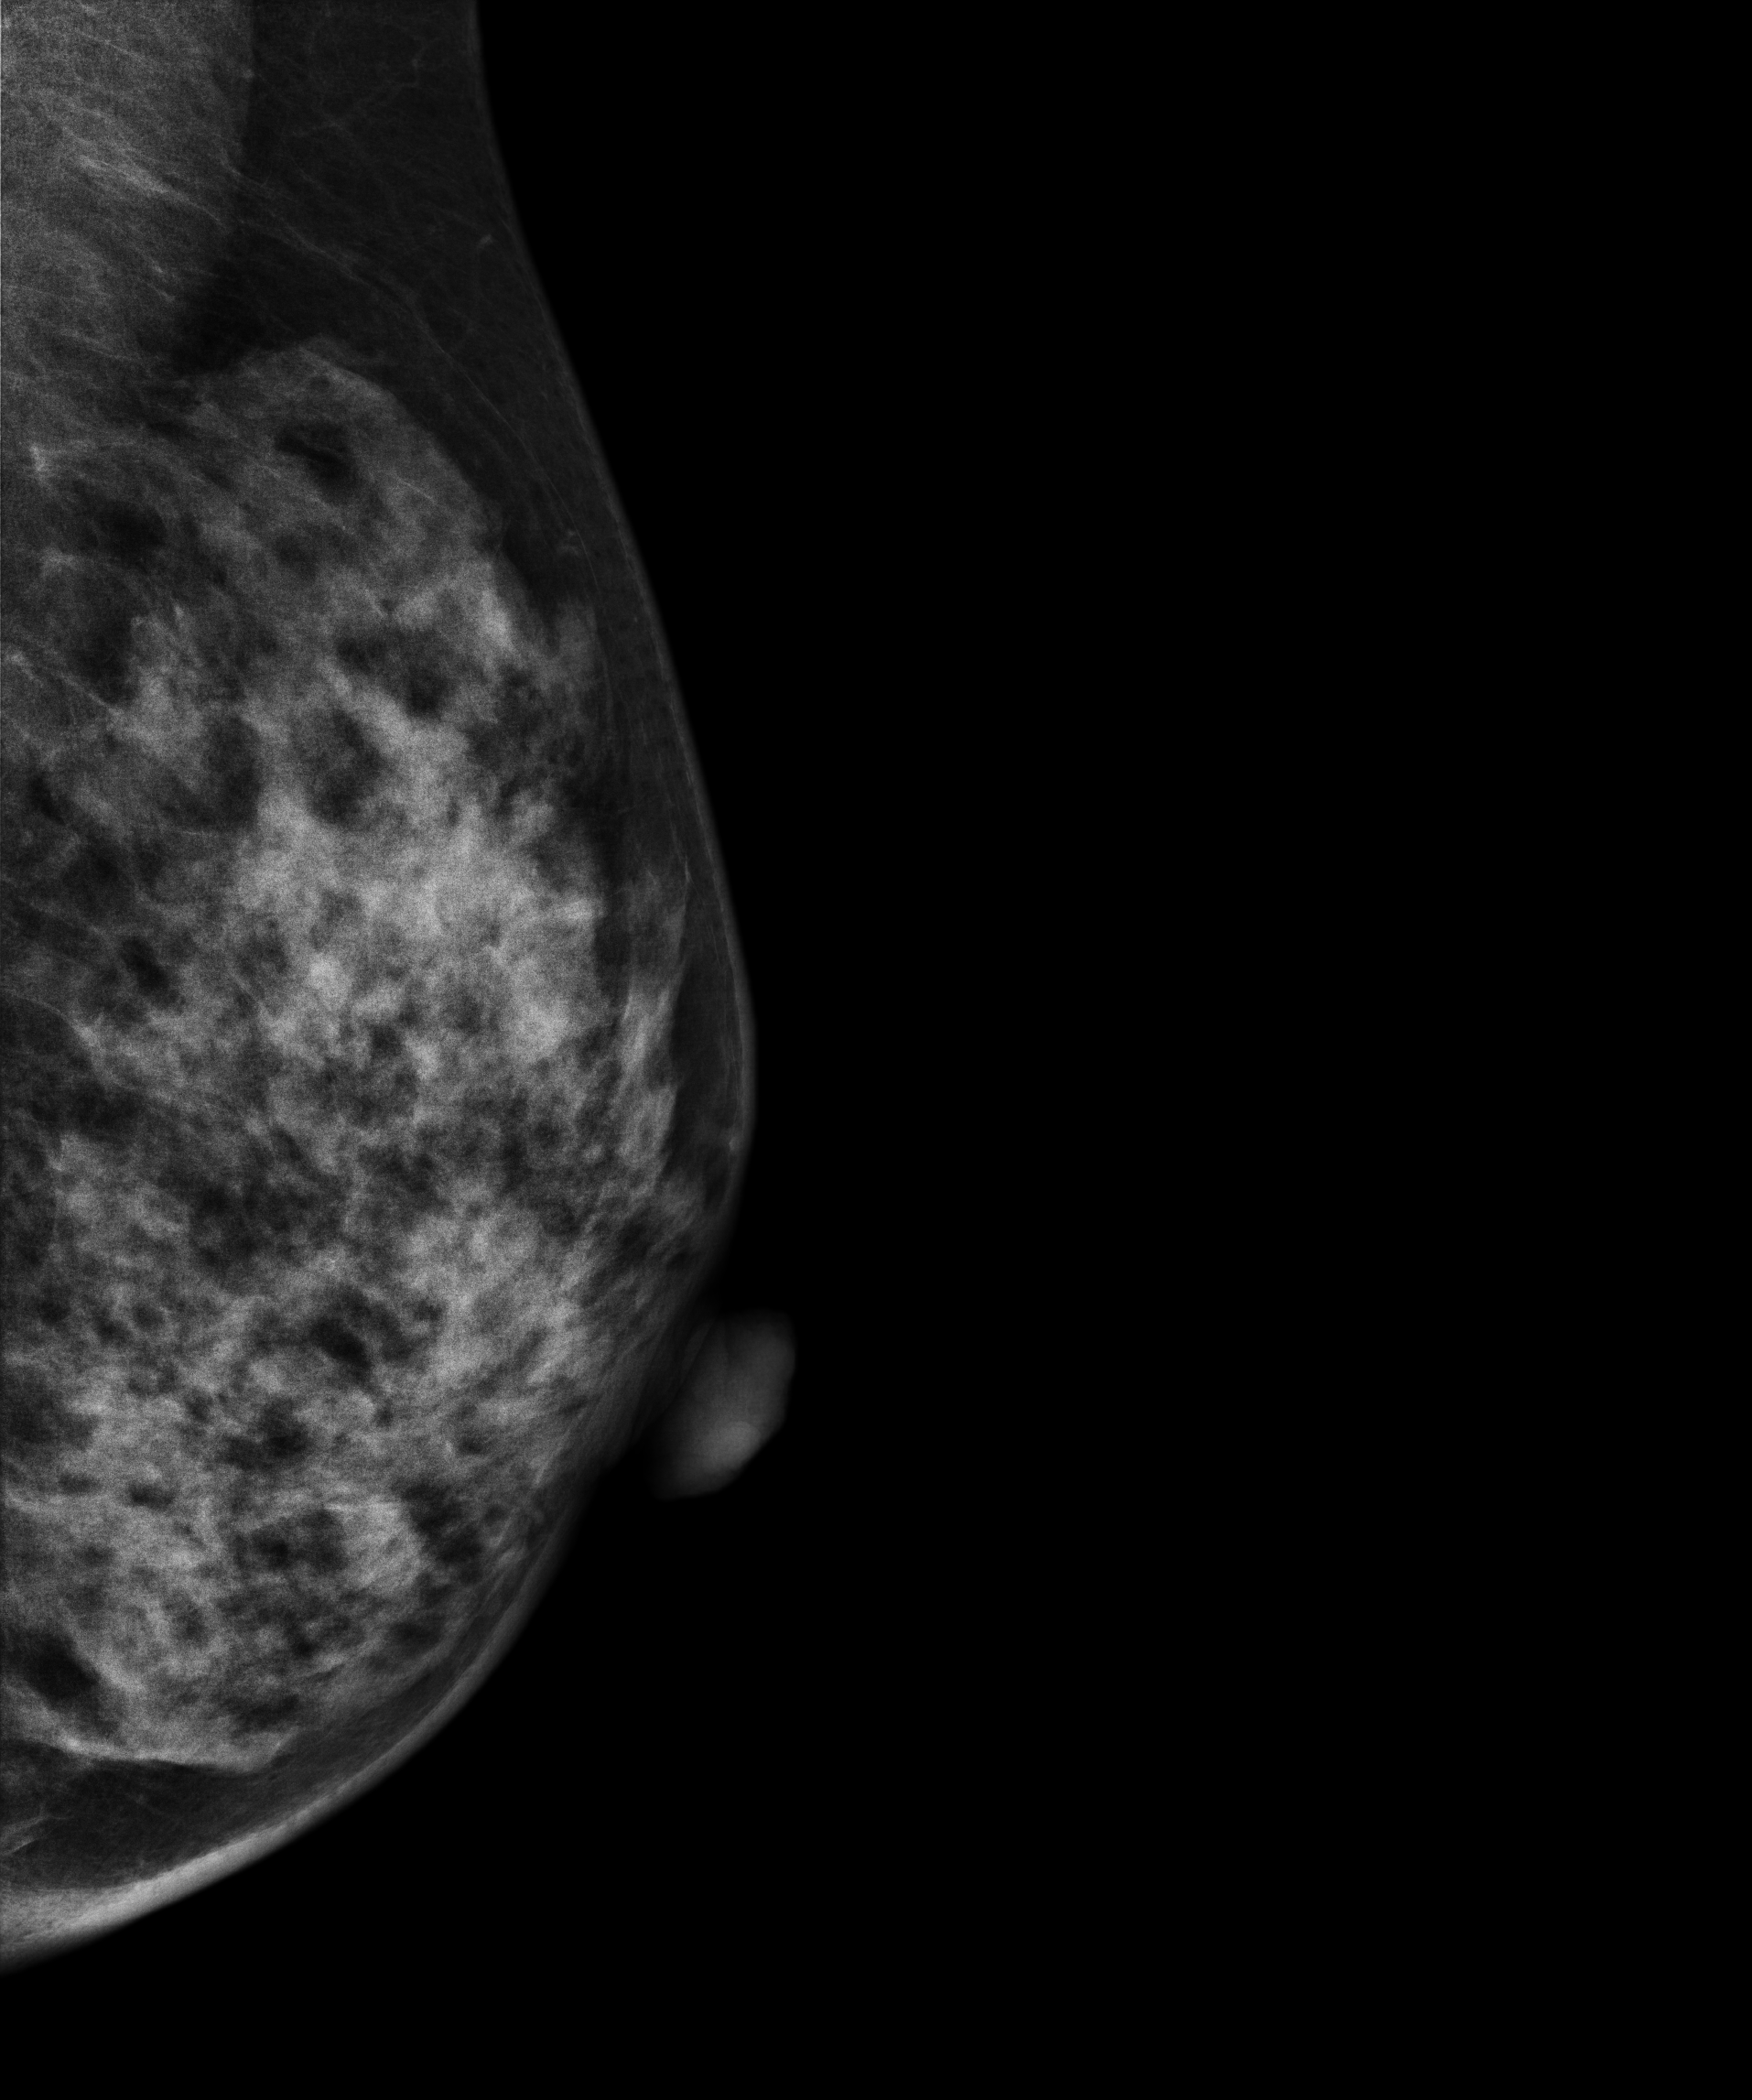
MLO mammogram of the left breast. 61 y/o patient.
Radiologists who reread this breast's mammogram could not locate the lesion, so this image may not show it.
This breast has a mass, biopsy-proven malignant.